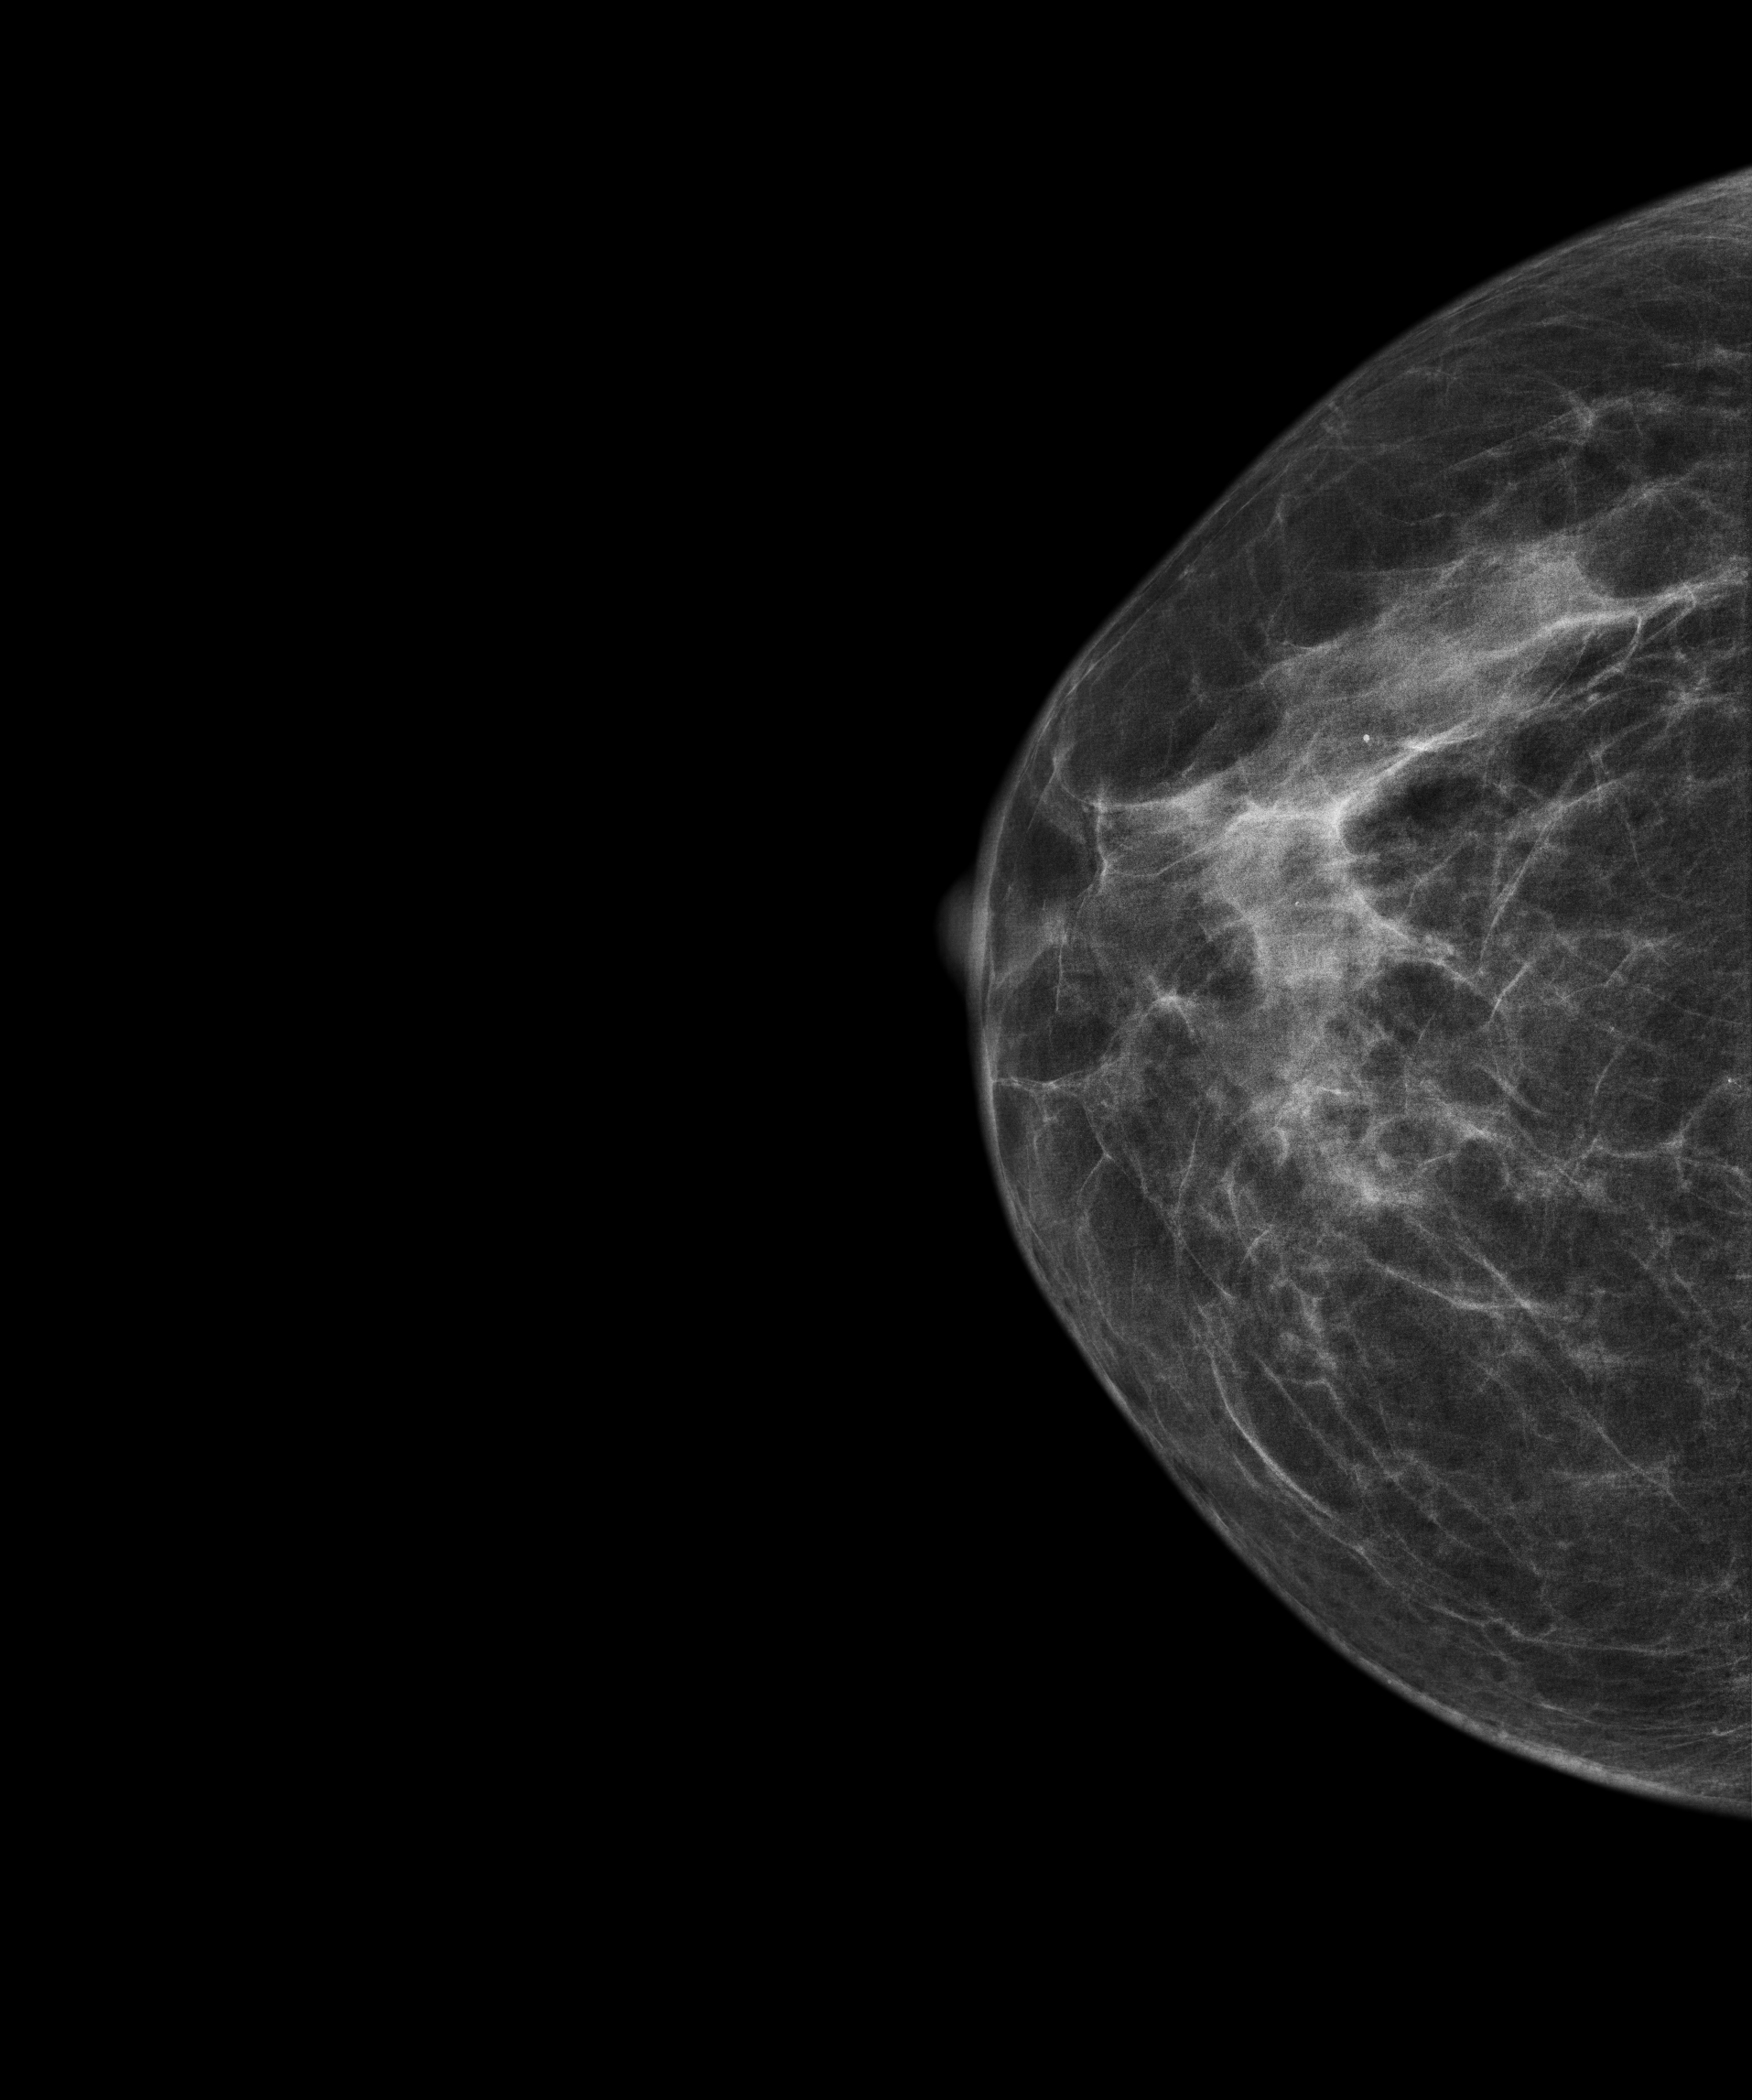
Digital mammography. Right breast, CC projection. 60-year-old patient.
Contralateral breast — no documented abnormality on this side.